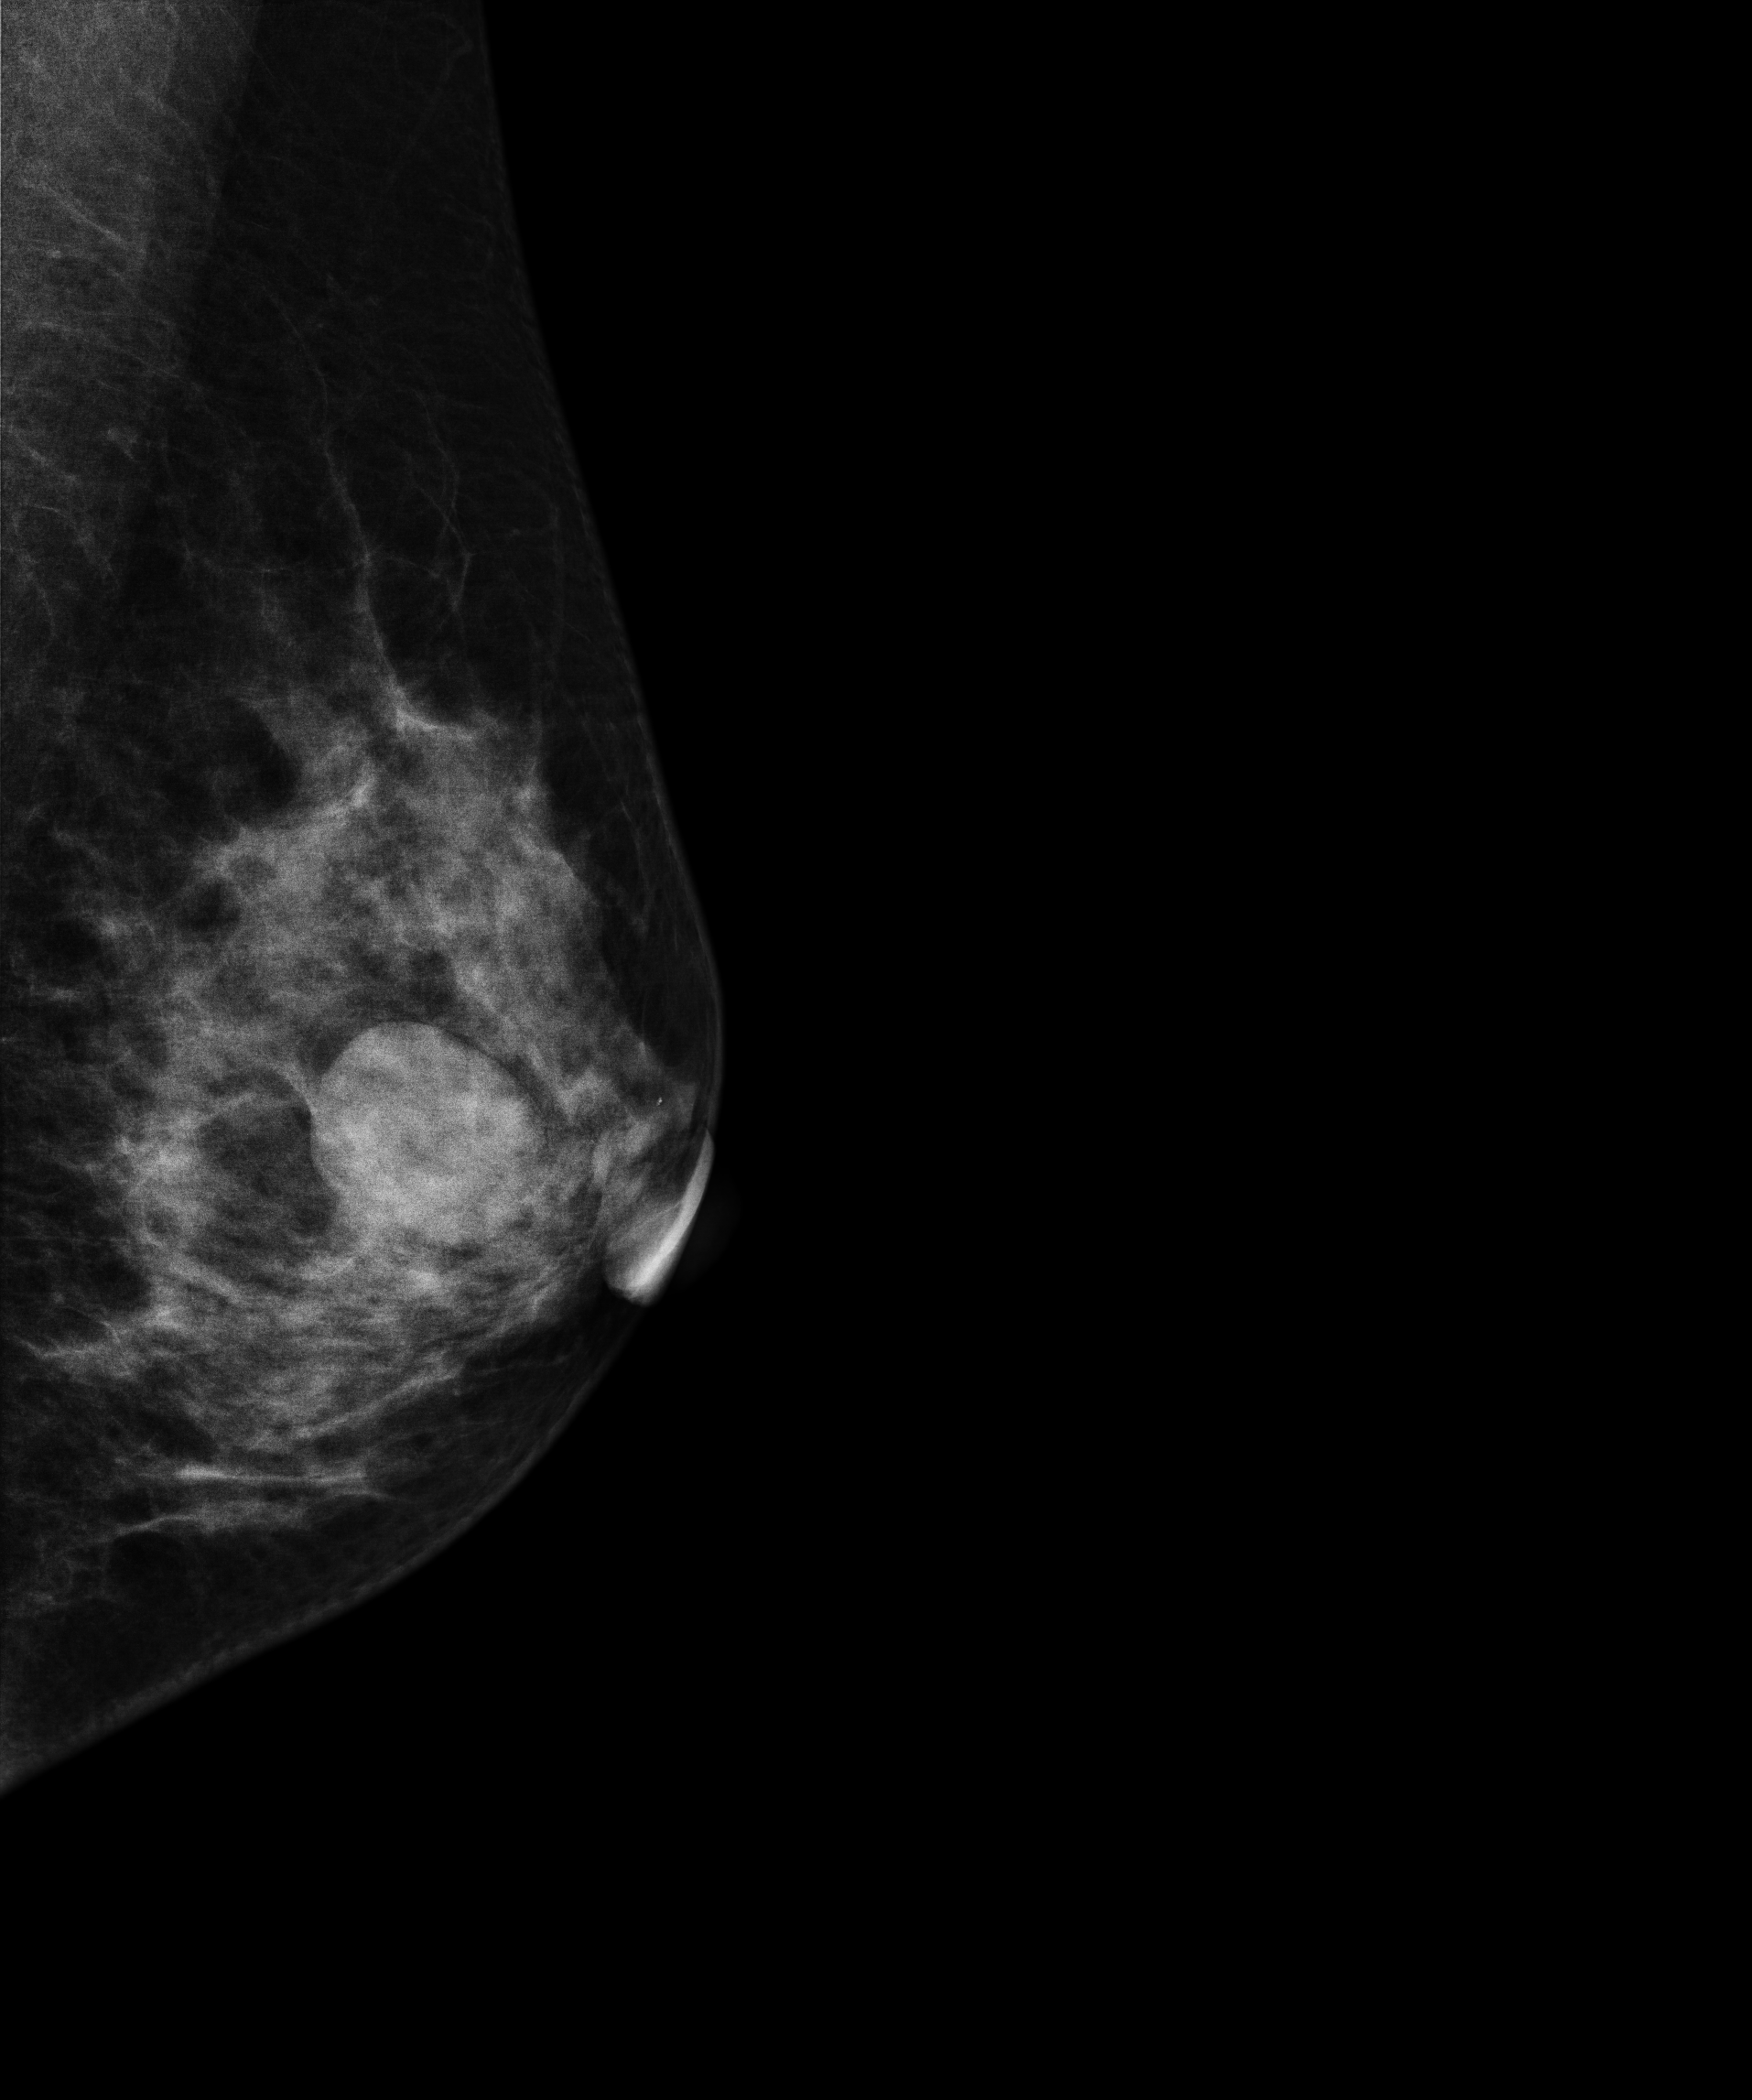
Mammogram — left medio-lateral oblique. 44 y/o patient.
This breast has a mass, biopsy-confirmed benign.